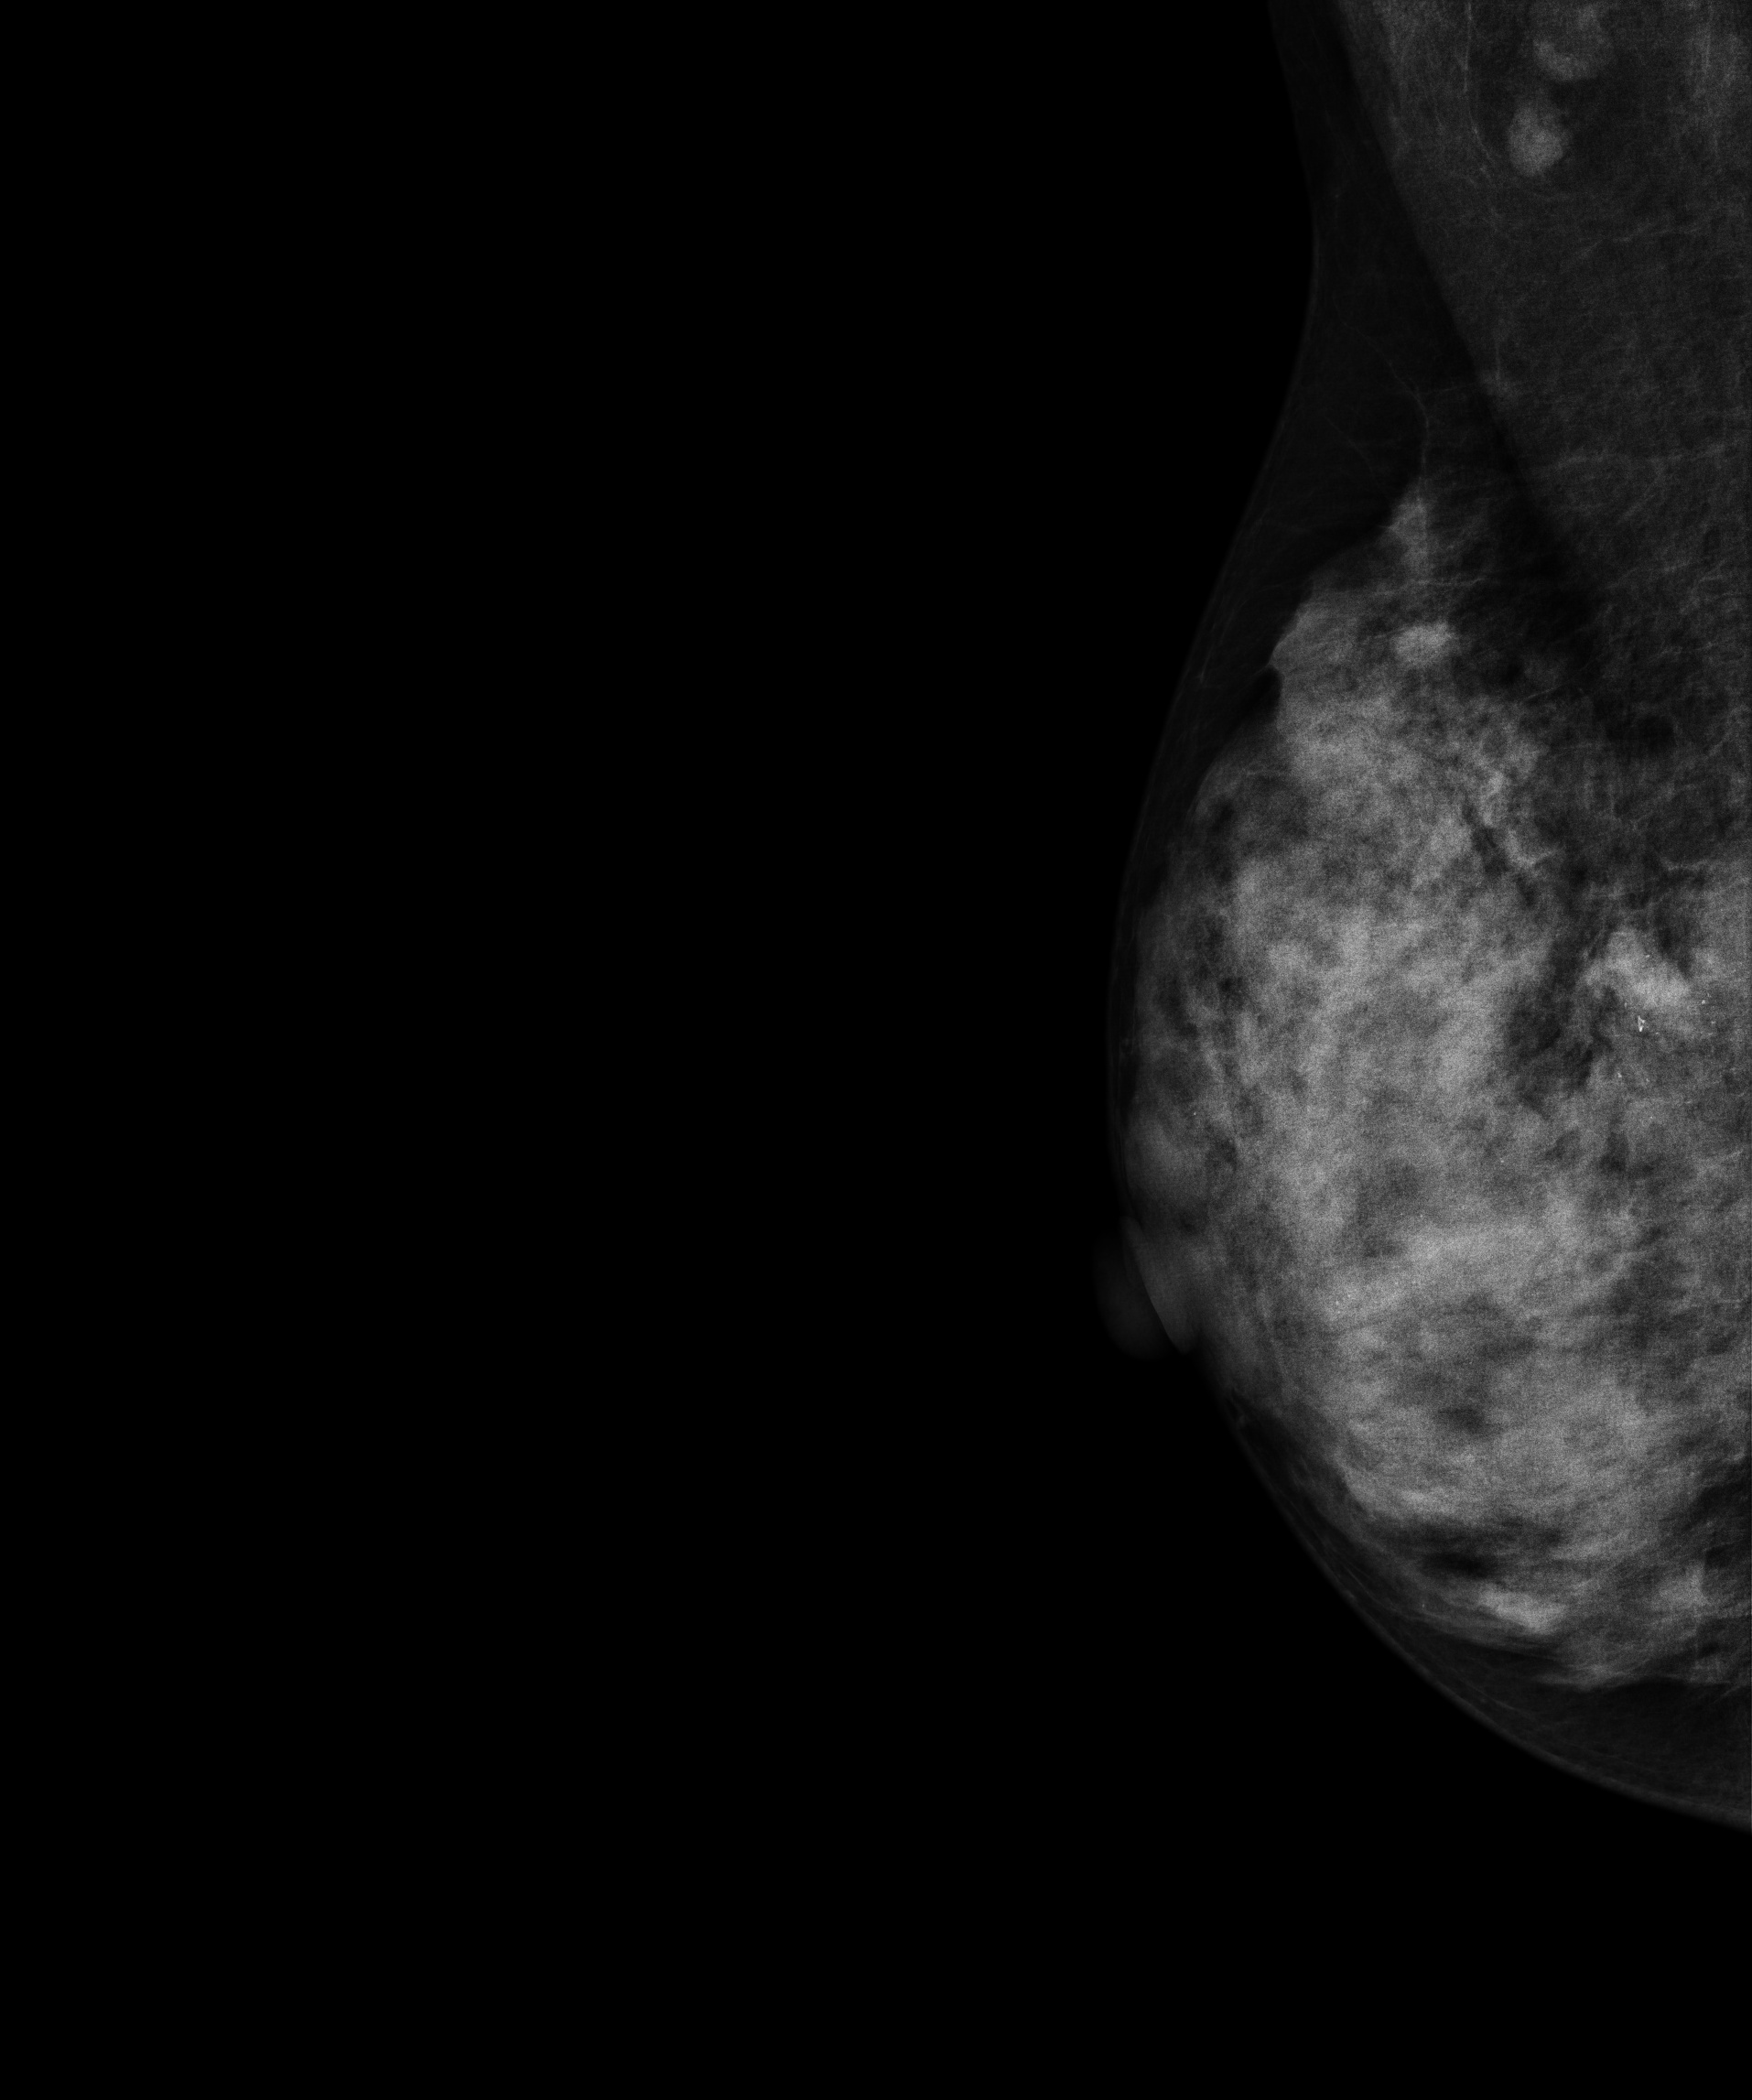
MLO mammogram of the right breast. Patient age 45.
This breast has a mass and calcifications, biopsy-confirmed malignant. Molecular subtype: luminal B.